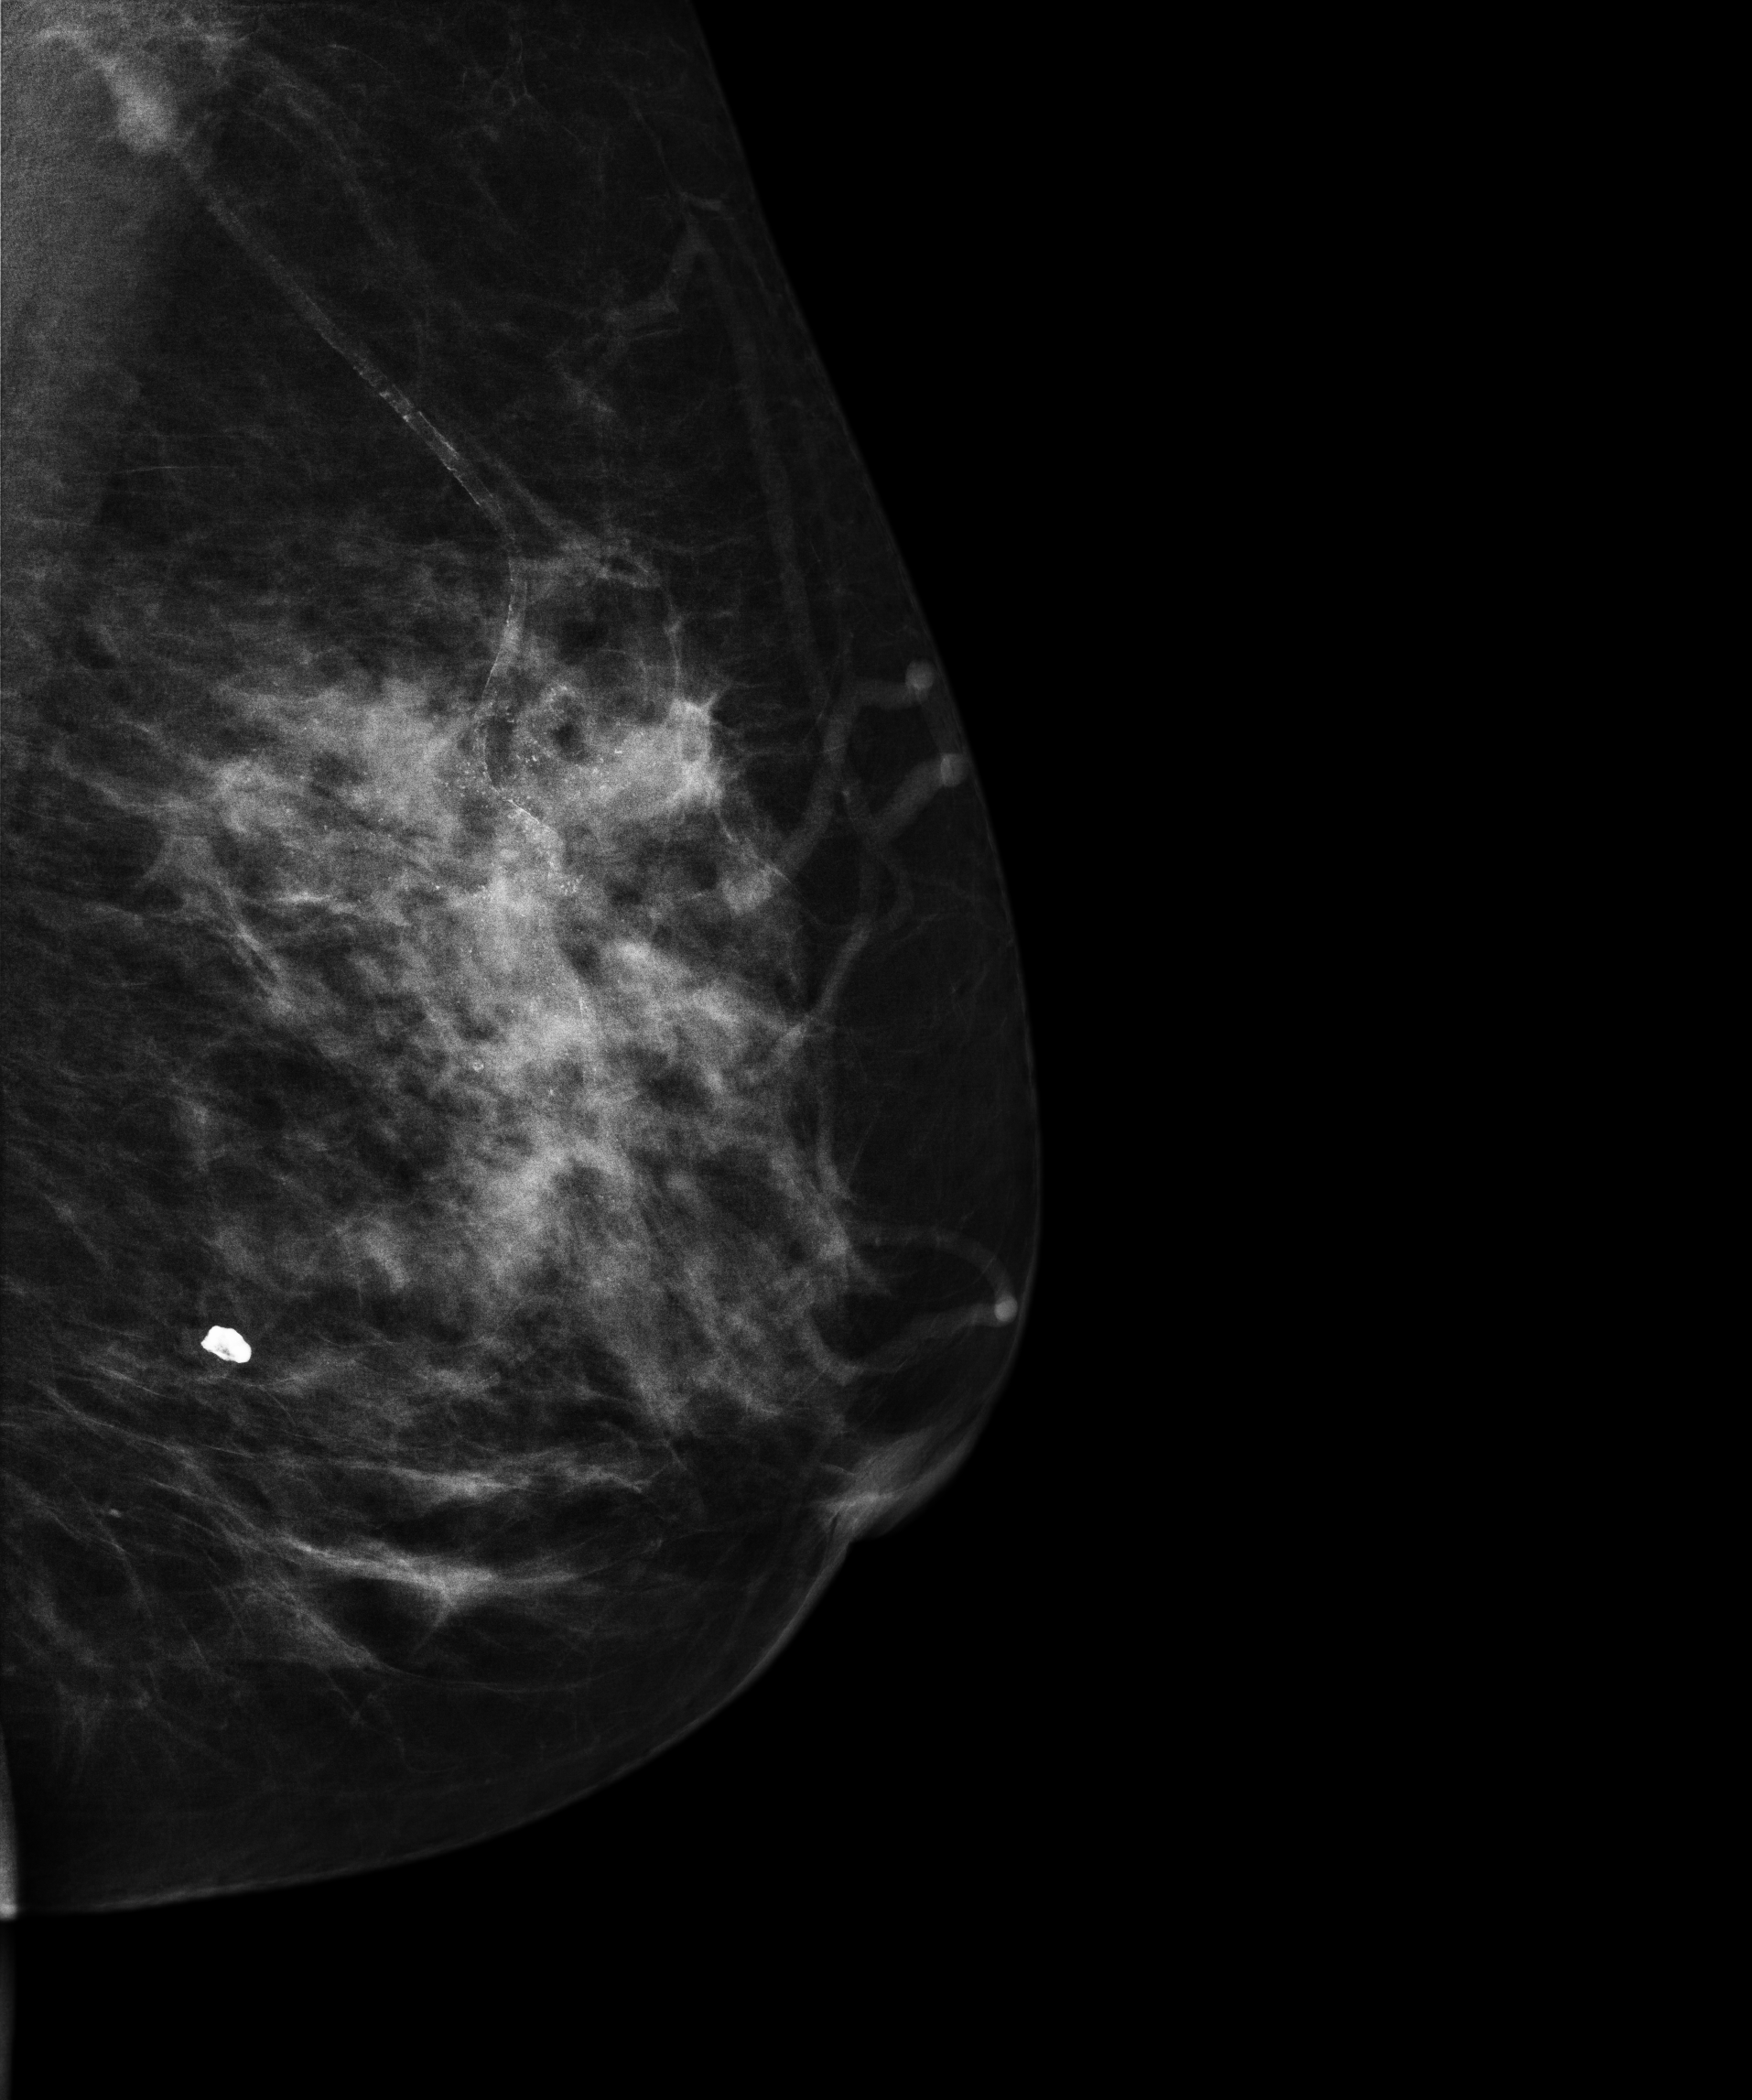
Left-breast mammogram, medio-lateral oblique. 70 y/o patient.
This breast has a mass and calcifications, biopsy-confirmed malignant.